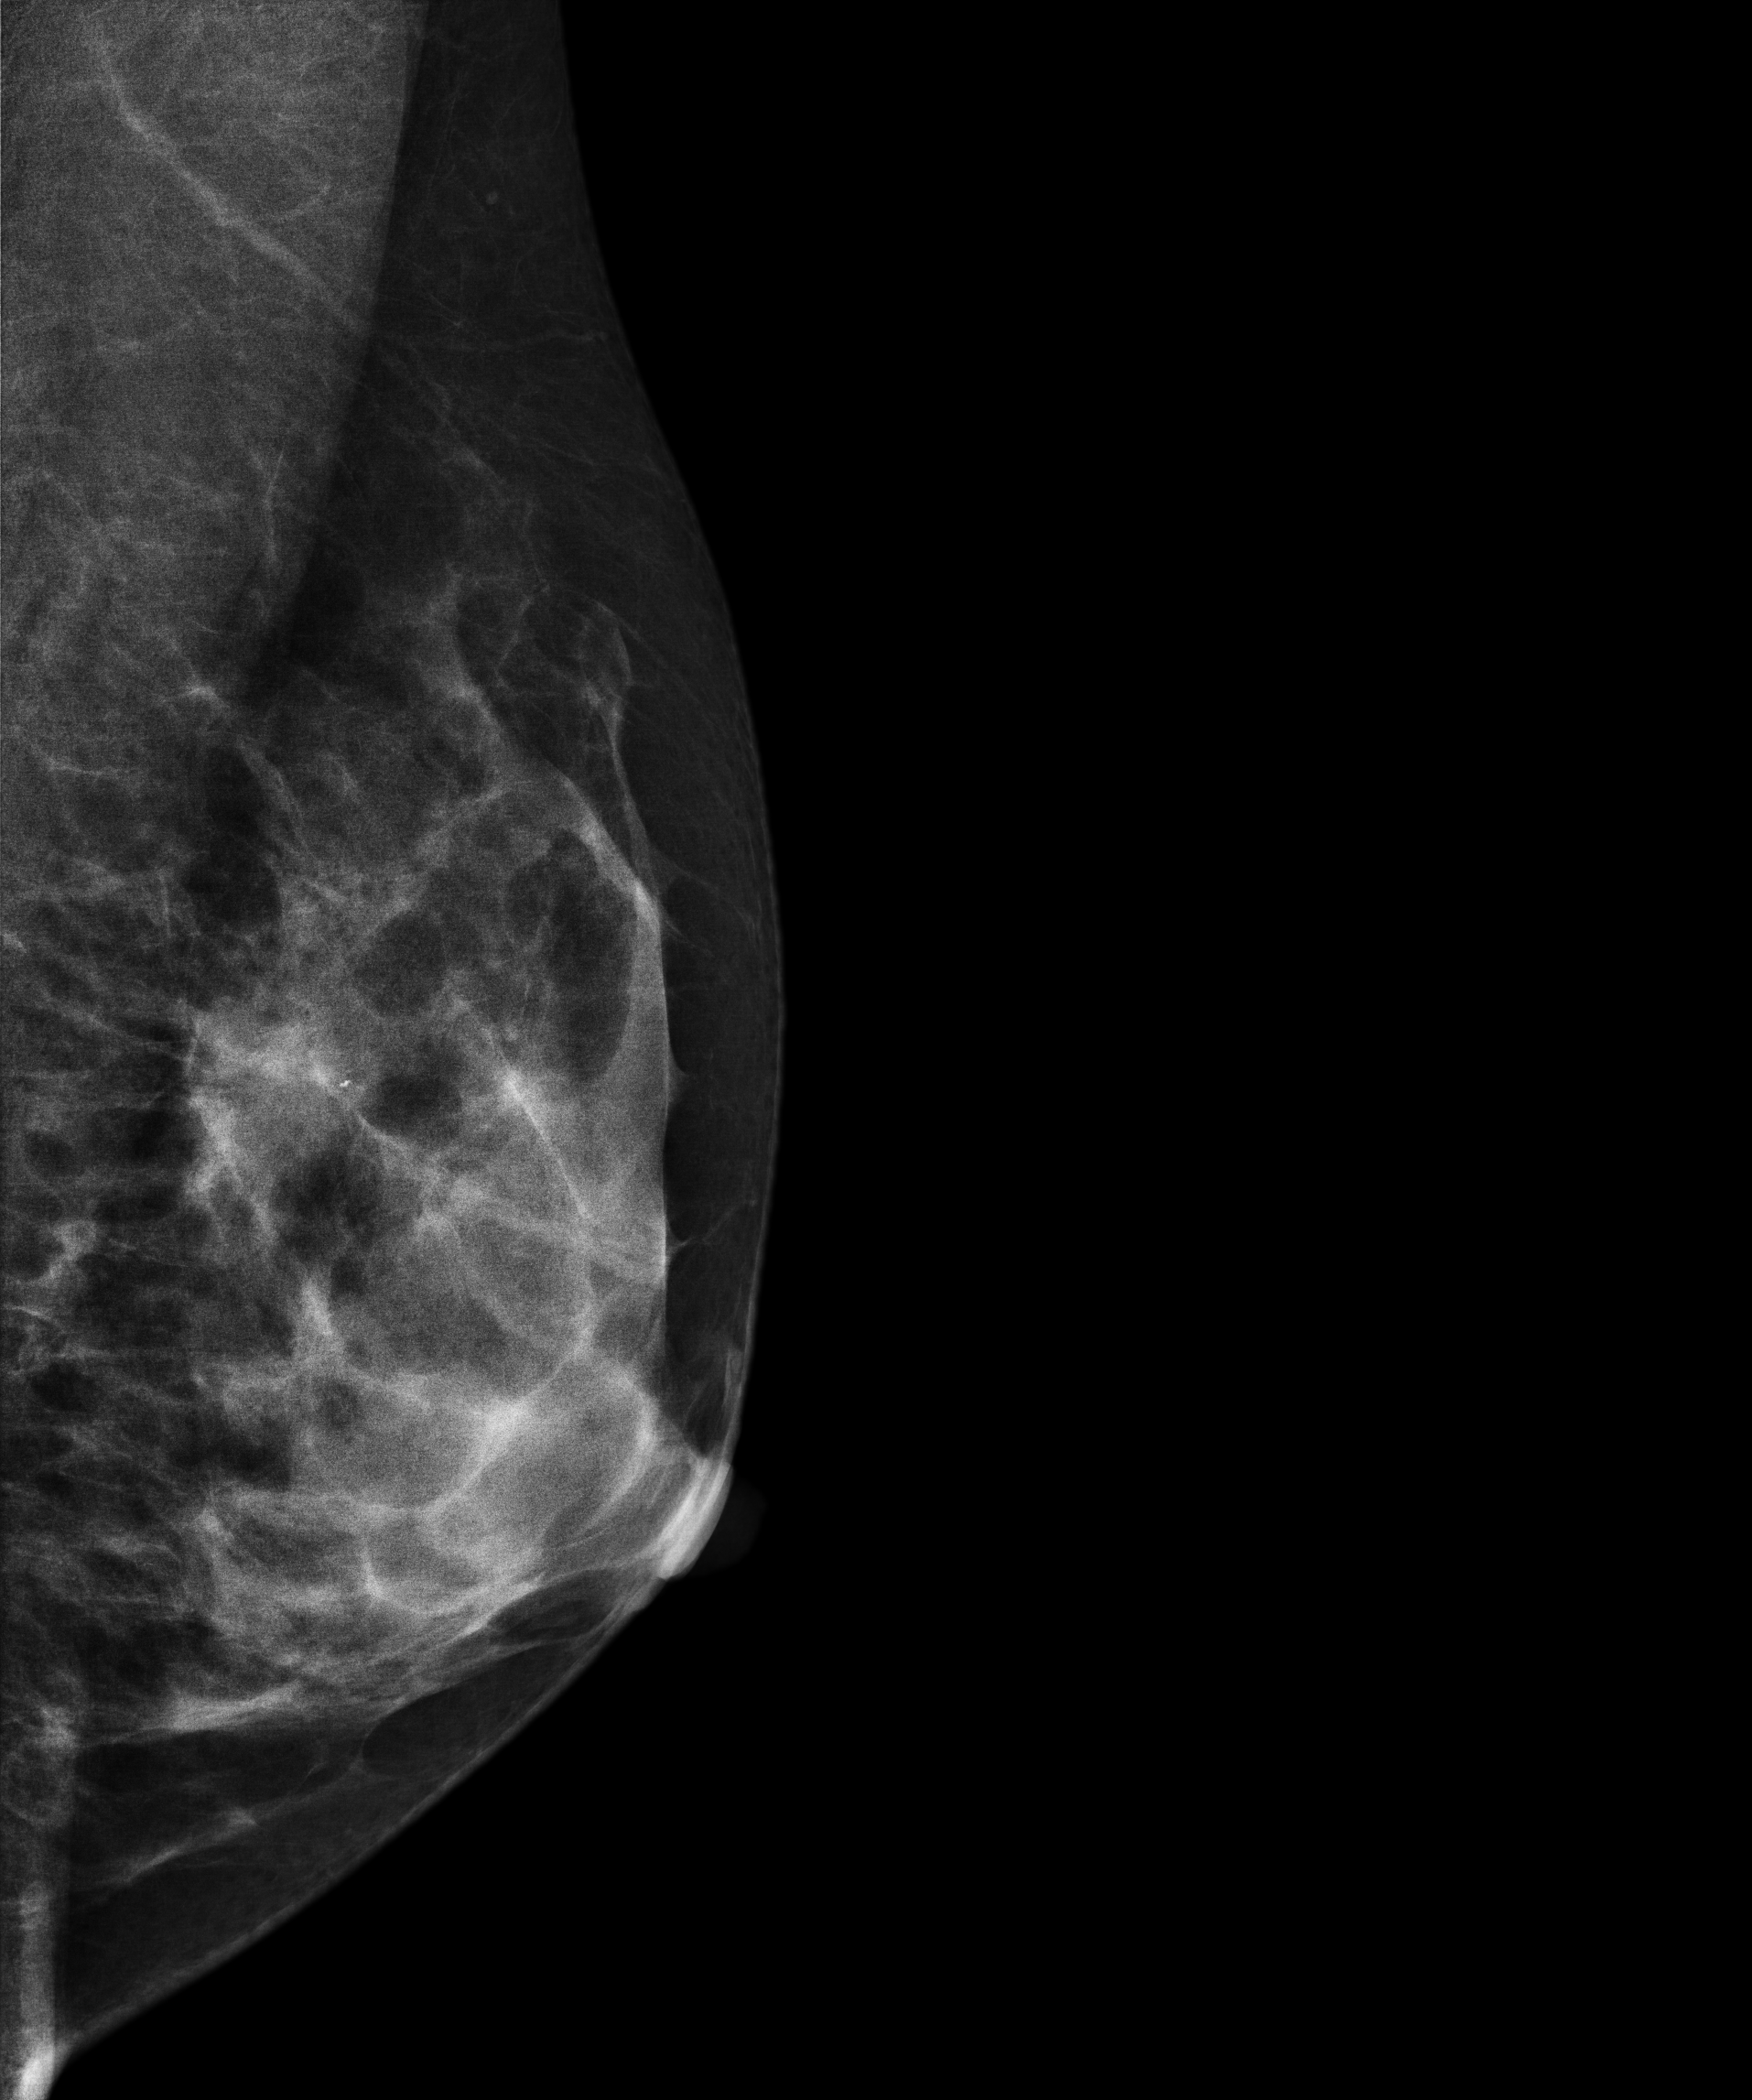
Mammogram — left medio-lateral oblique. 34 y/o patient.
This breast has a mass and calcifications, biopsy-confirmed malignant. Molecular subtype: luminal B.